Left-breast mammogram, cranio-caudal. 38-year-old patient.
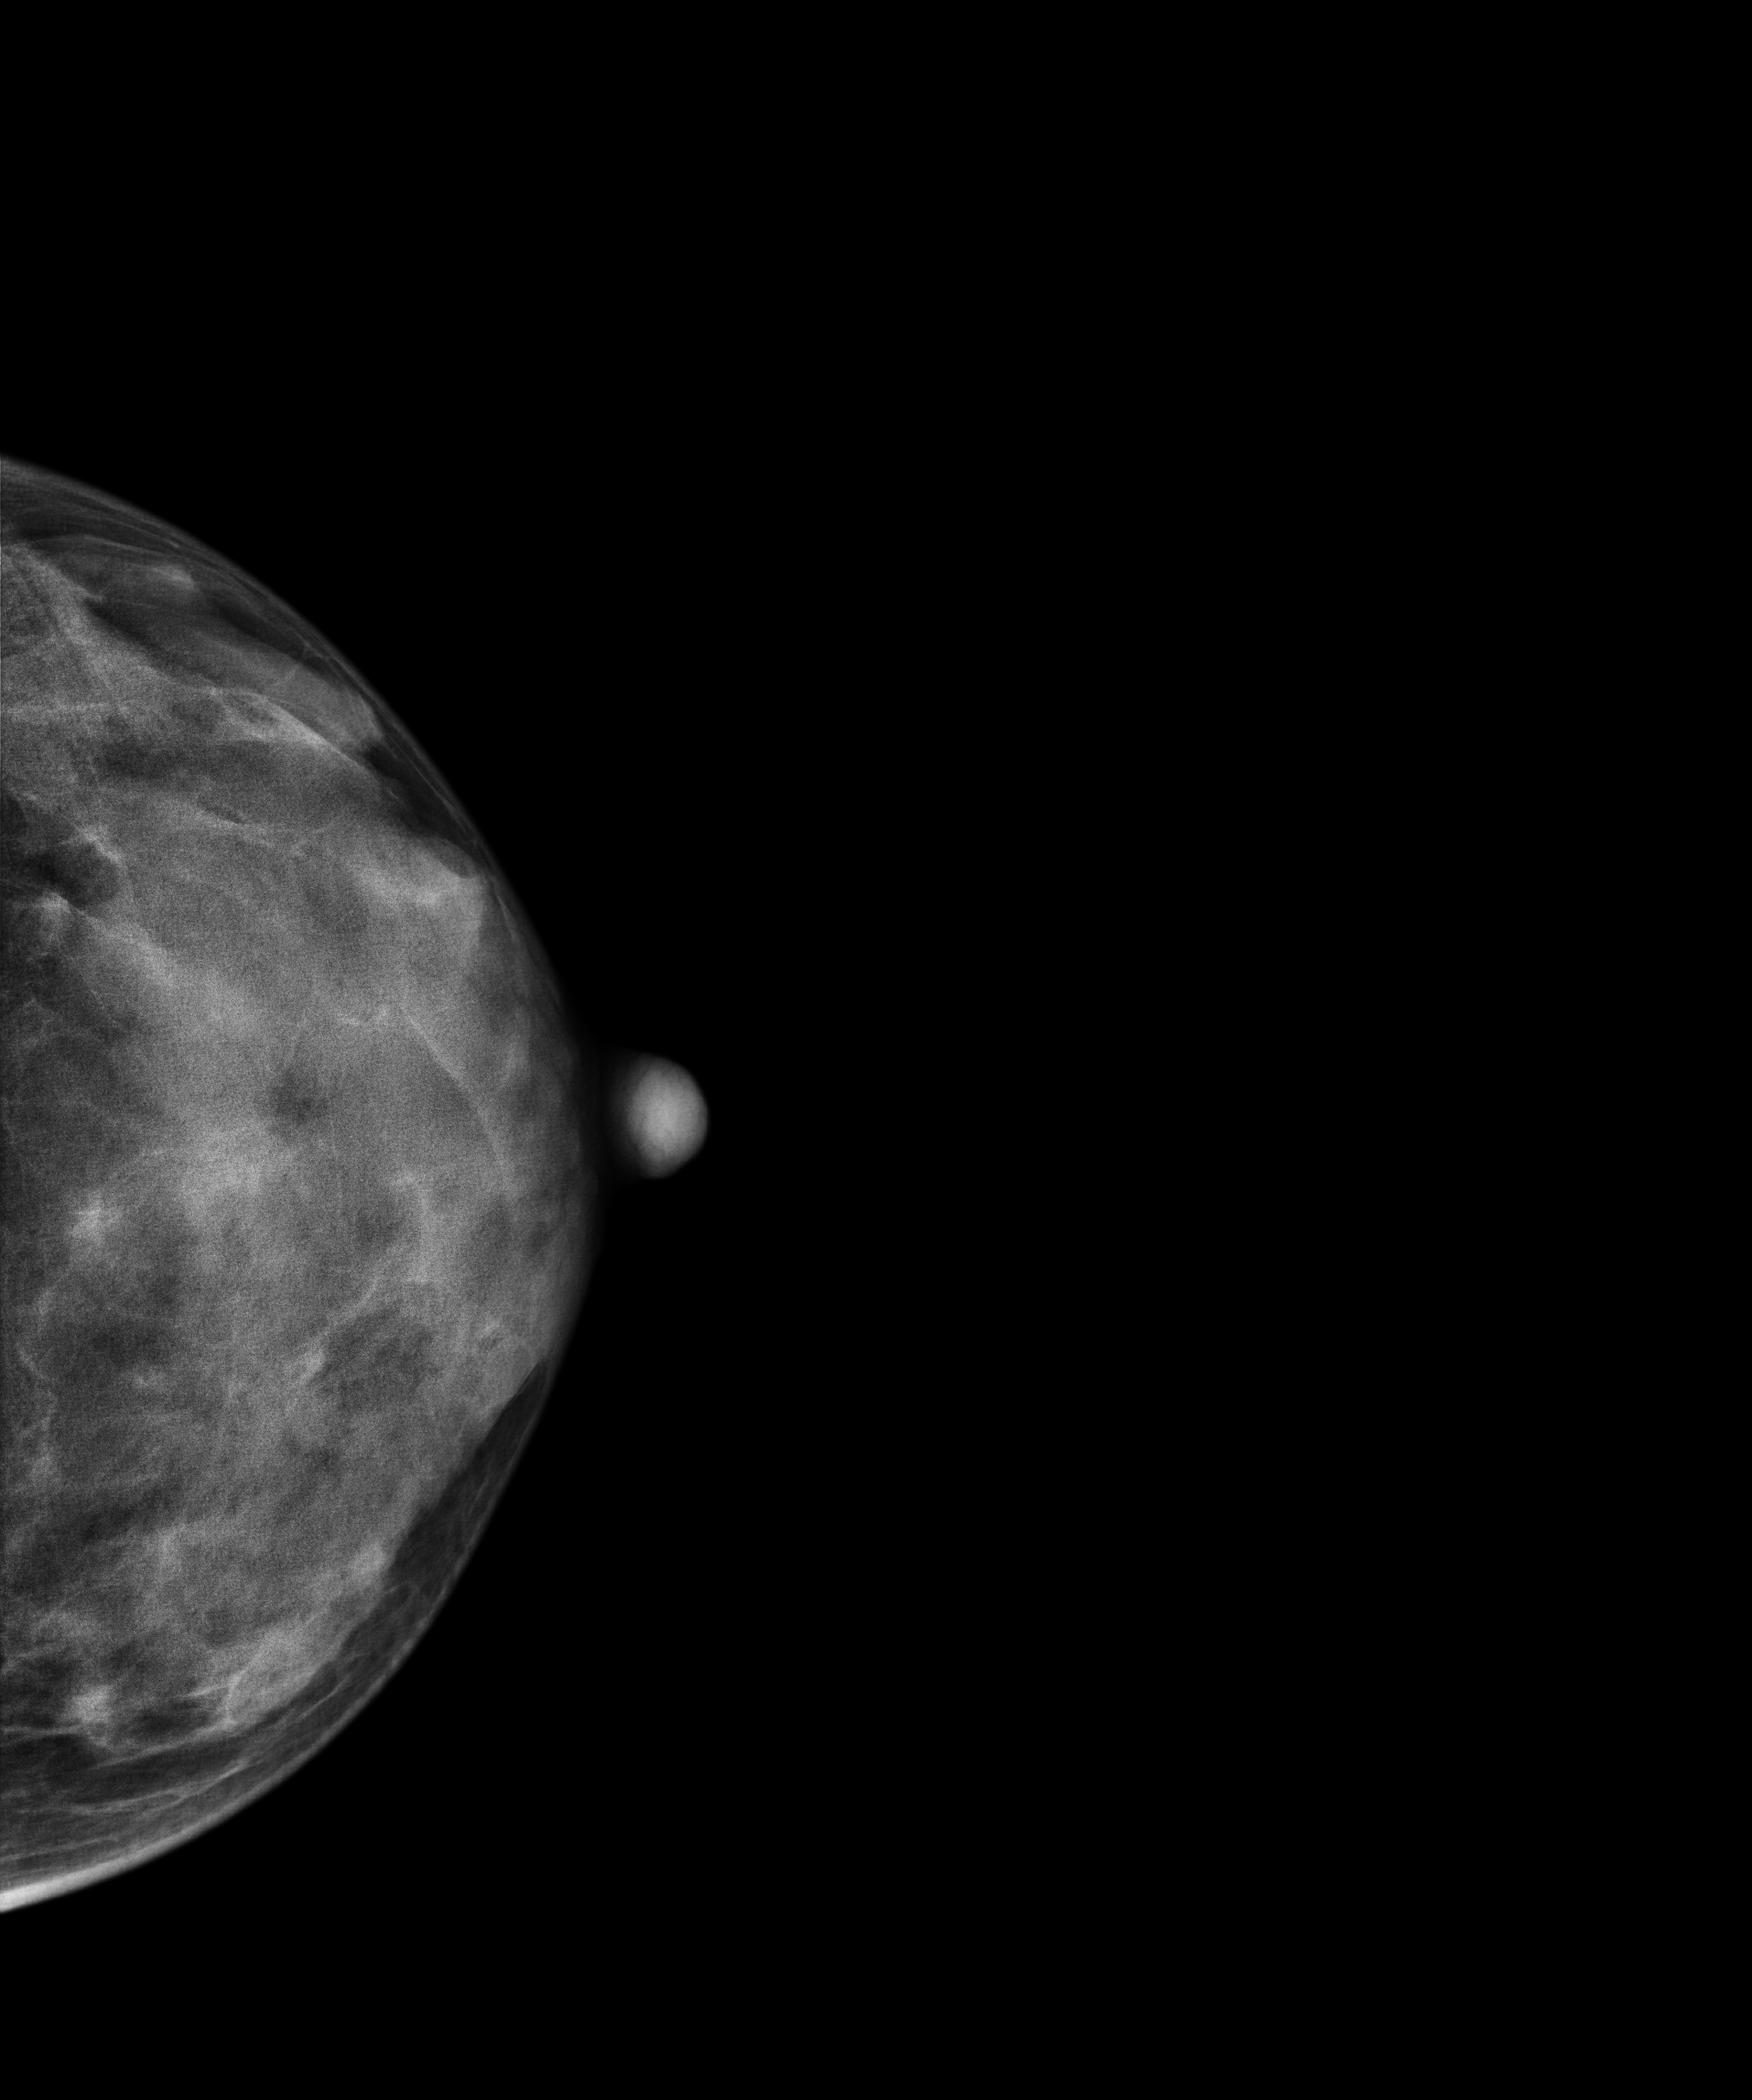
This breast has a mass, biopsy-proven malignant.